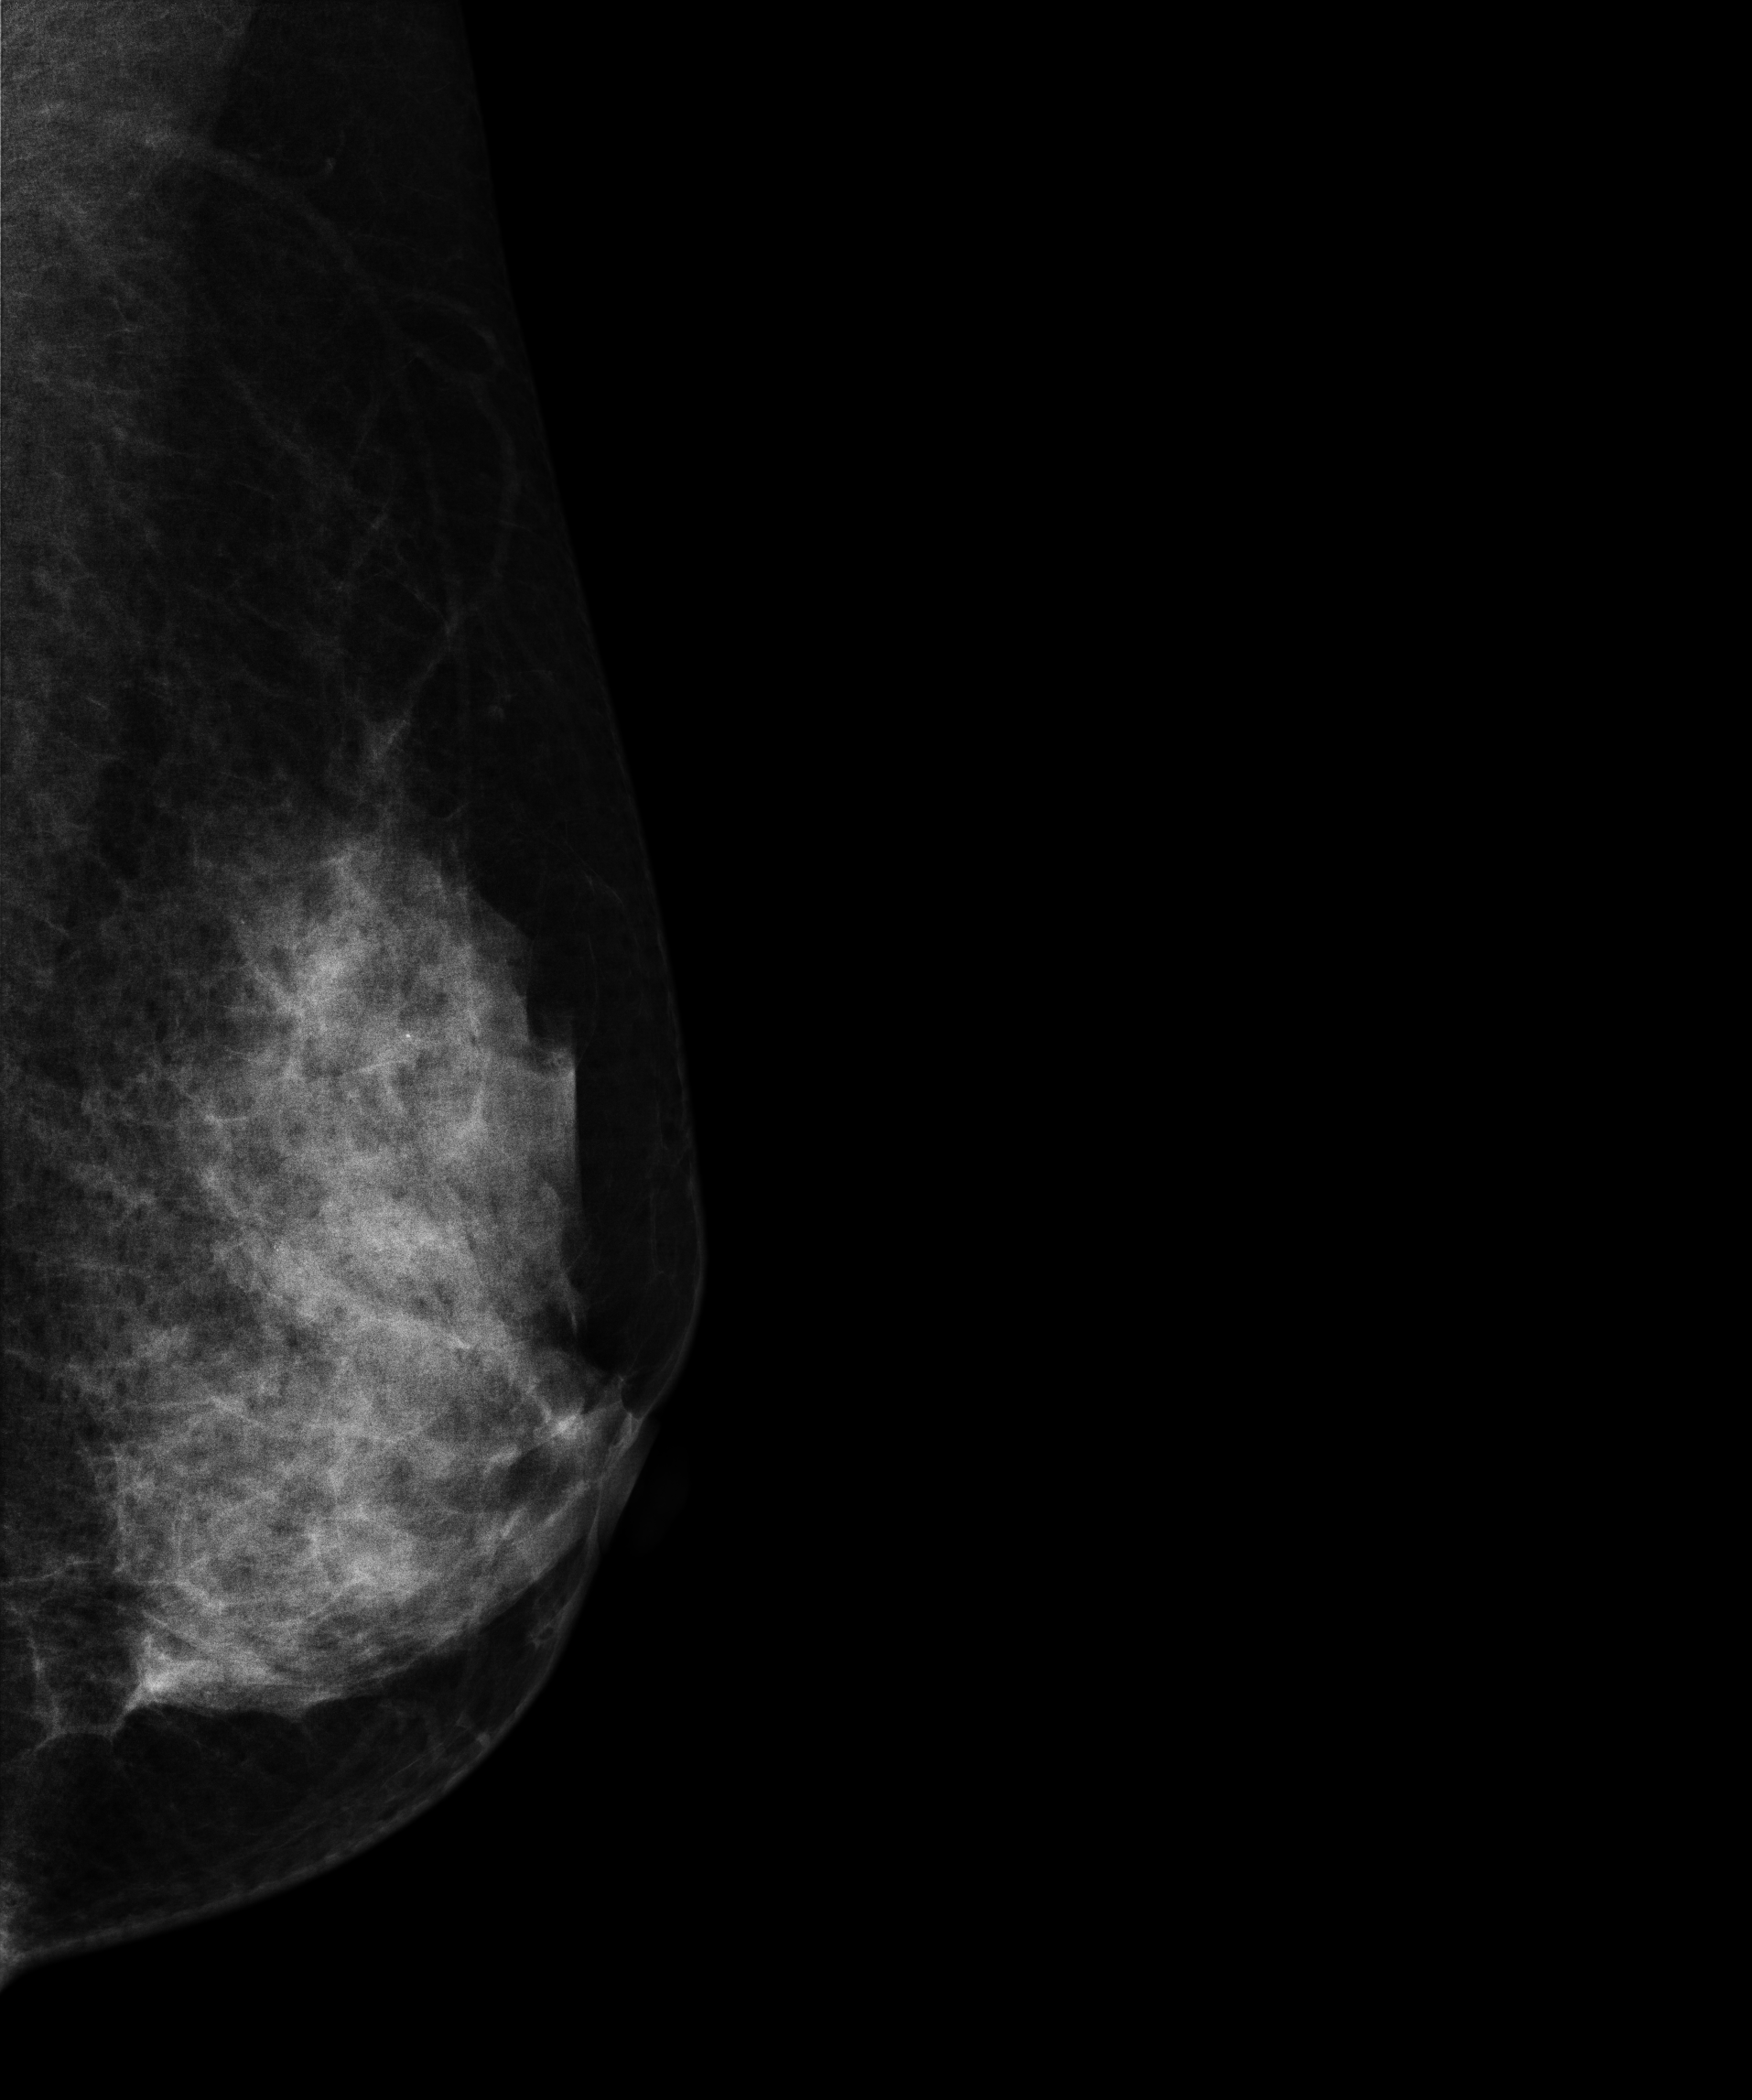
Digital mammography. Left breast, MLO projection. 49 y/o patient.
Contralateral breast — no documented abnormality on this side.